Left-breast mammogram, CC. 23-year-old patient.
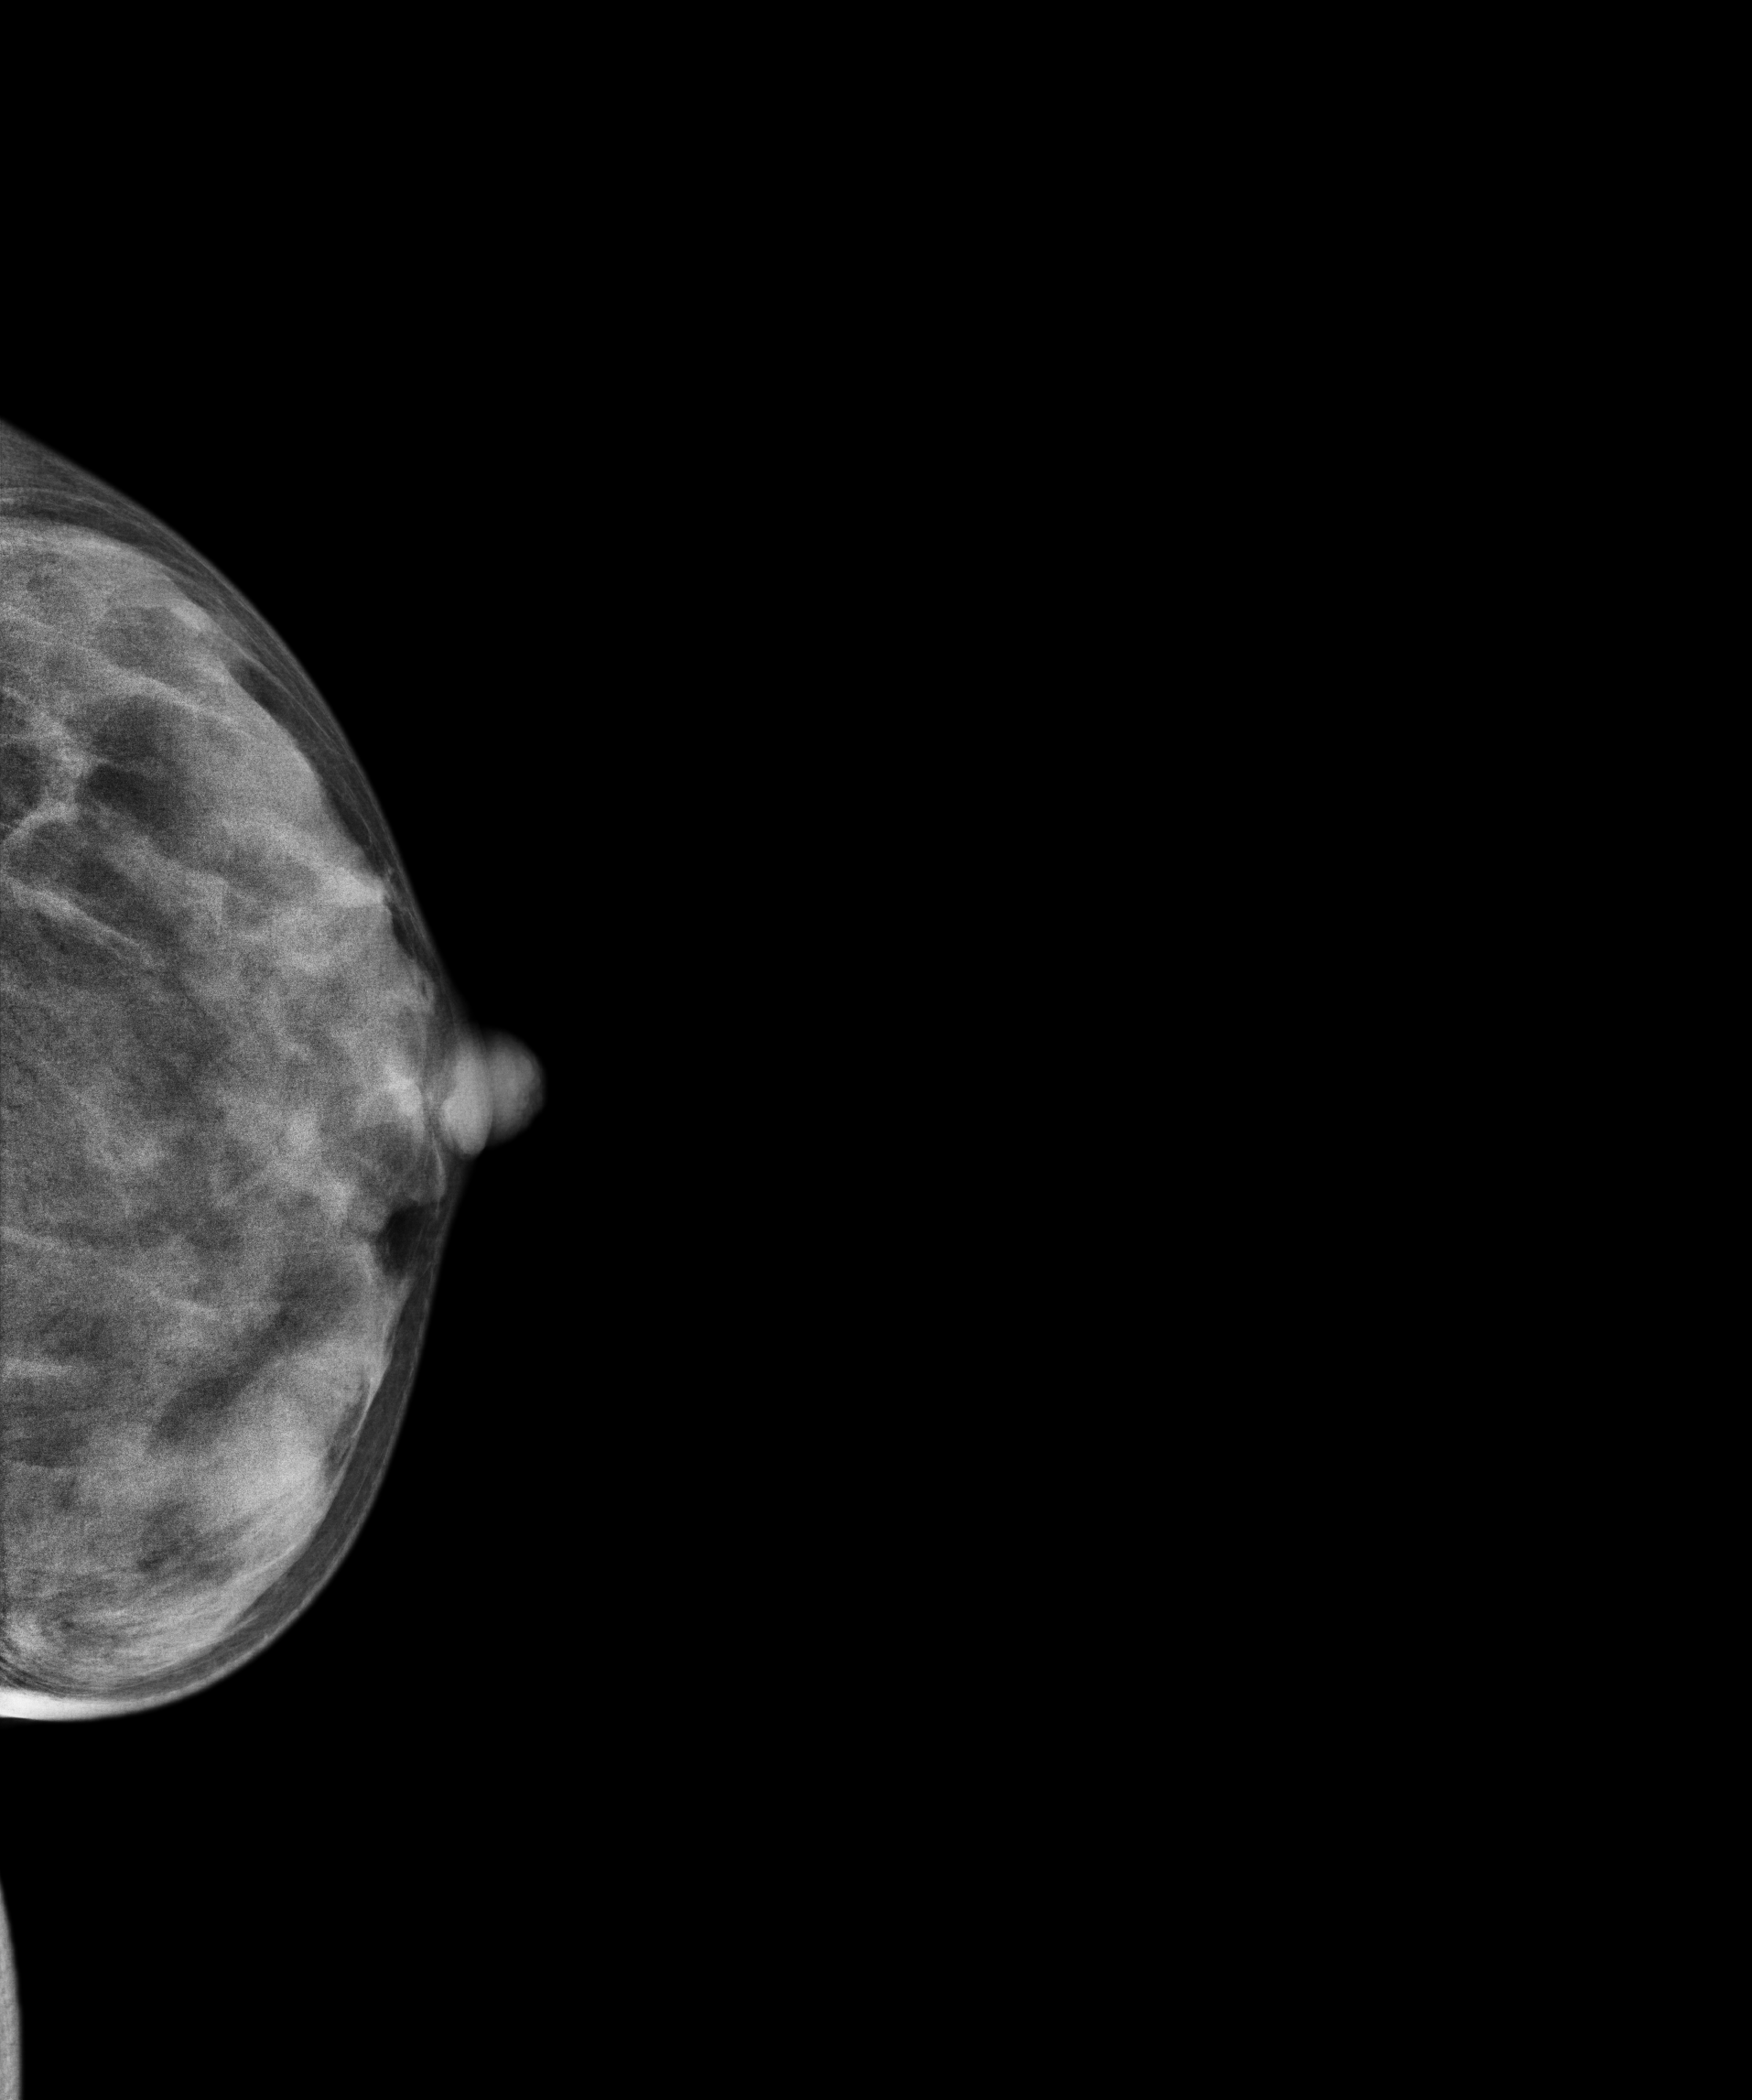
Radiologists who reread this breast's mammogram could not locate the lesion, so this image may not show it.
This breast has a mass, pathology-confirmed benign.